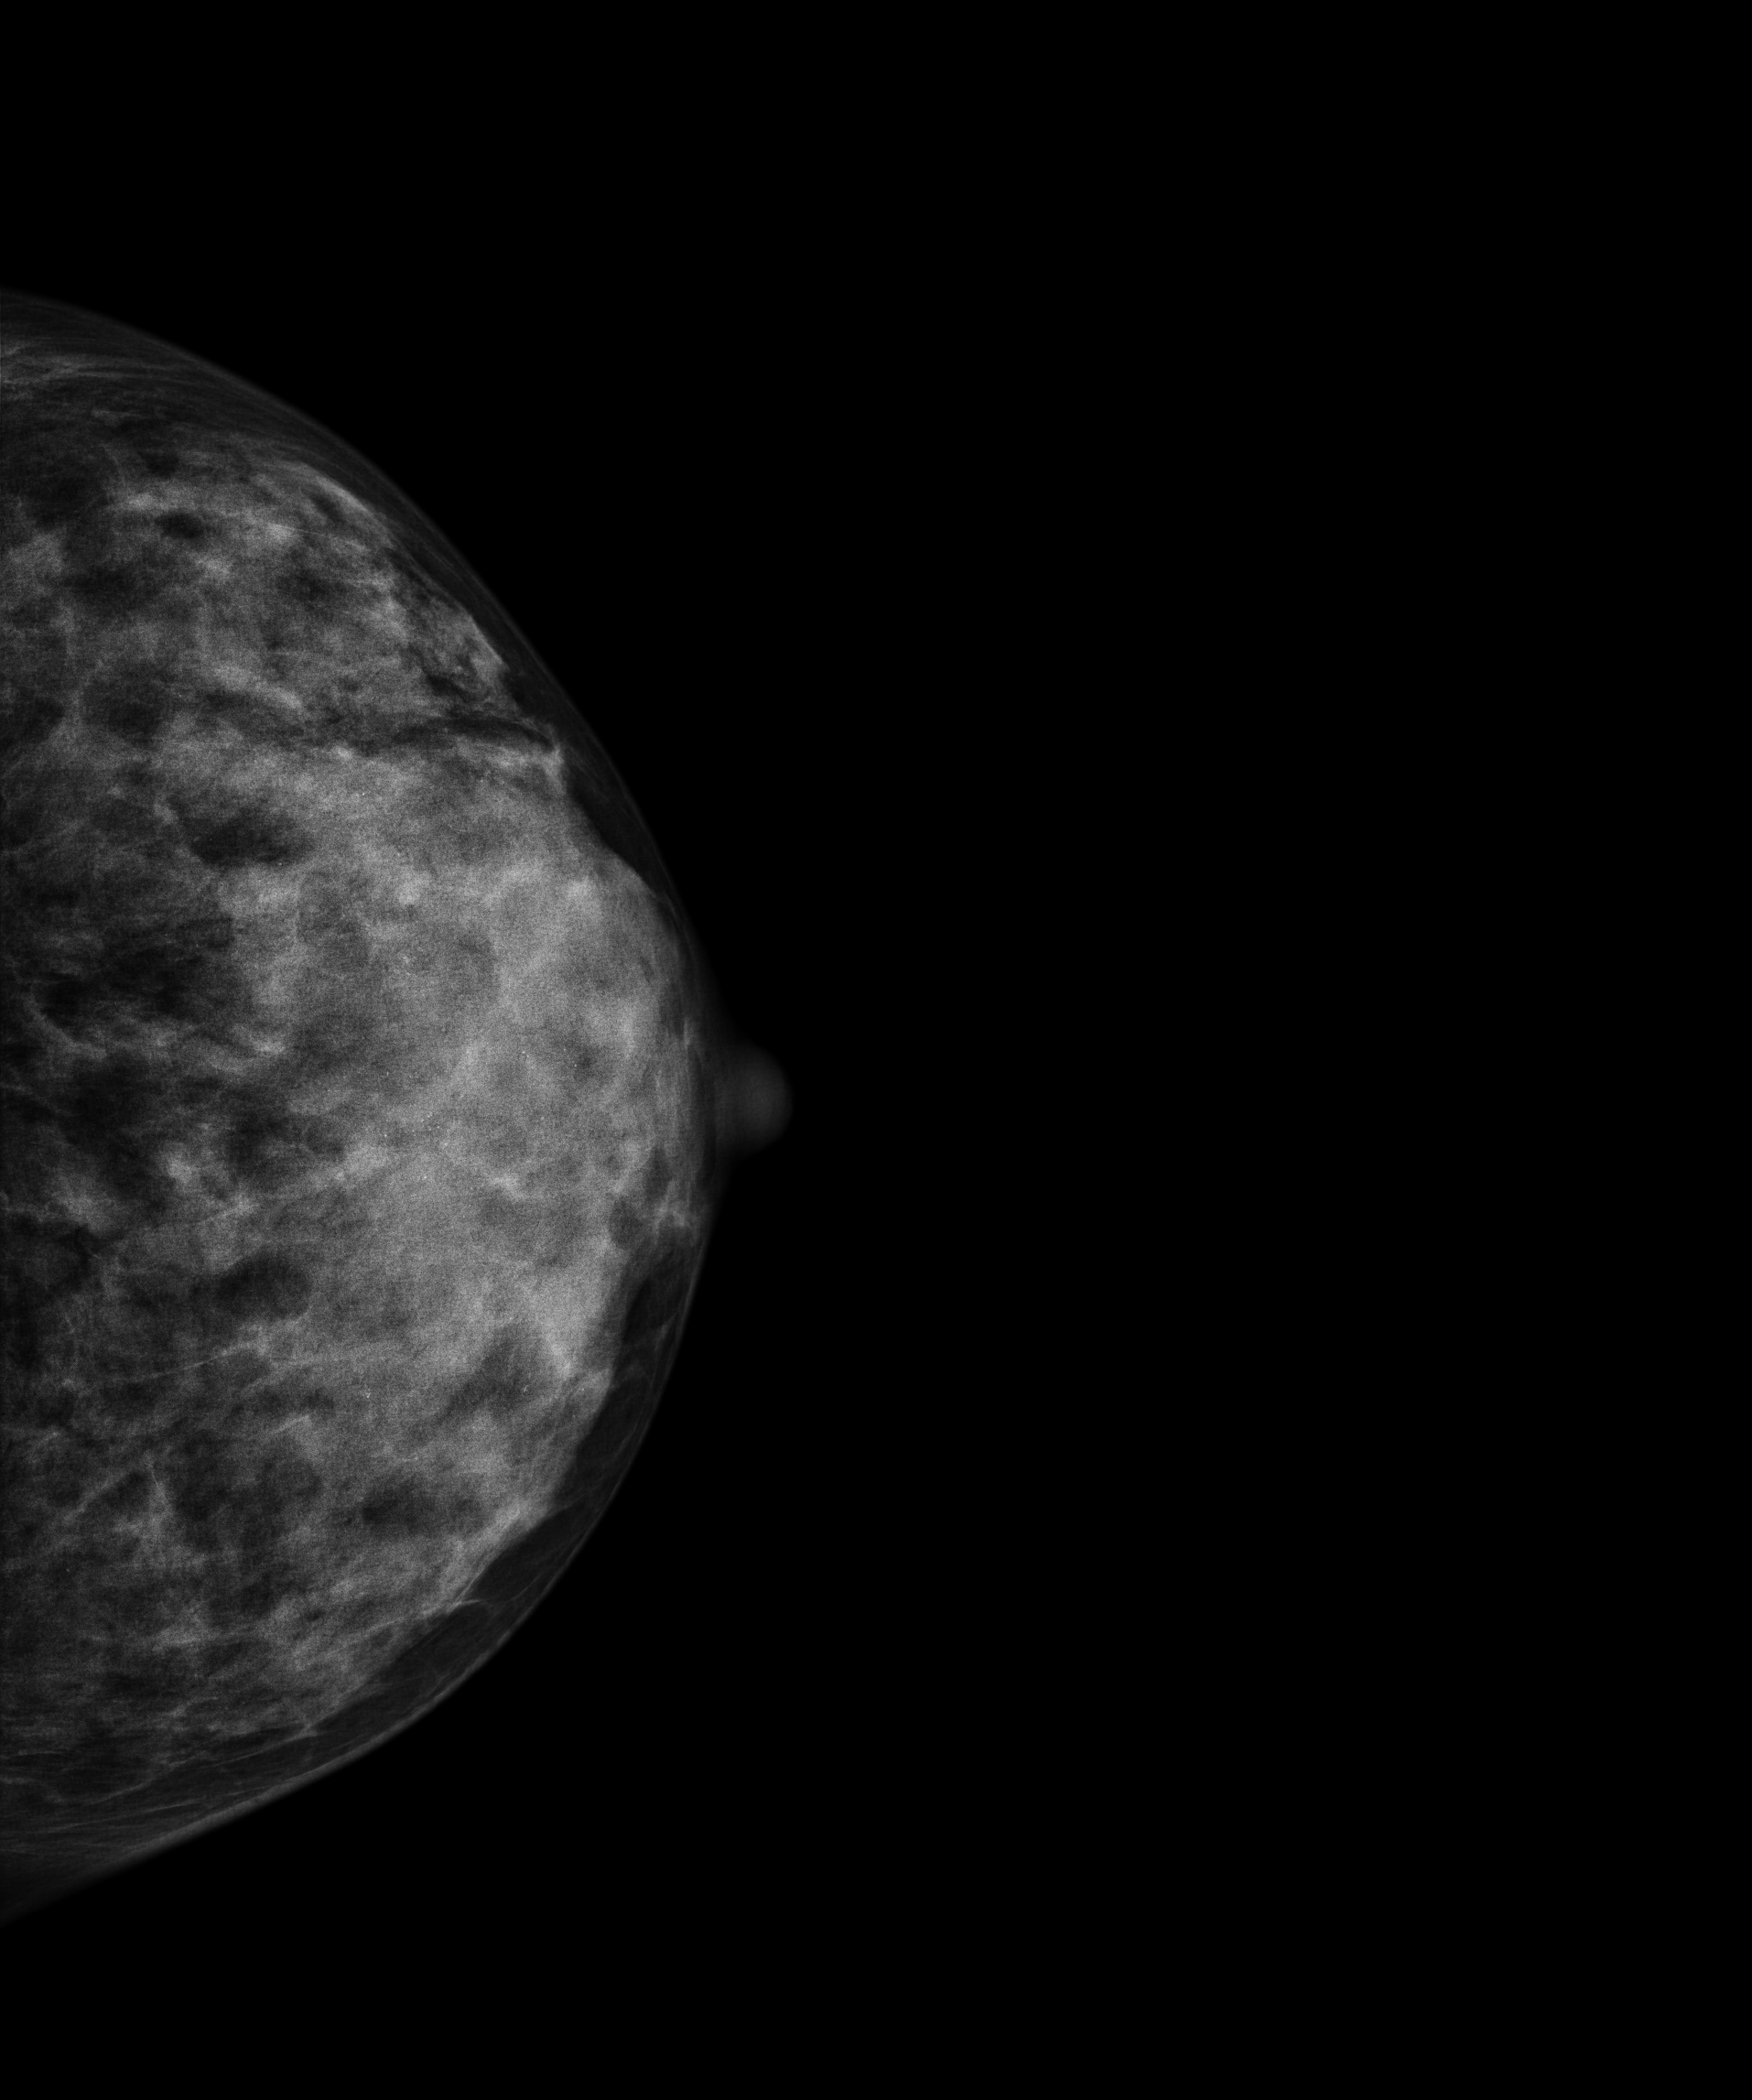
Mammogram, left breast, CC view. Patient age 43.
Contralateral breast — no documented abnormality on this side.